Left-breast mammogram, medio-lateral oblique. 59 y/o patient.
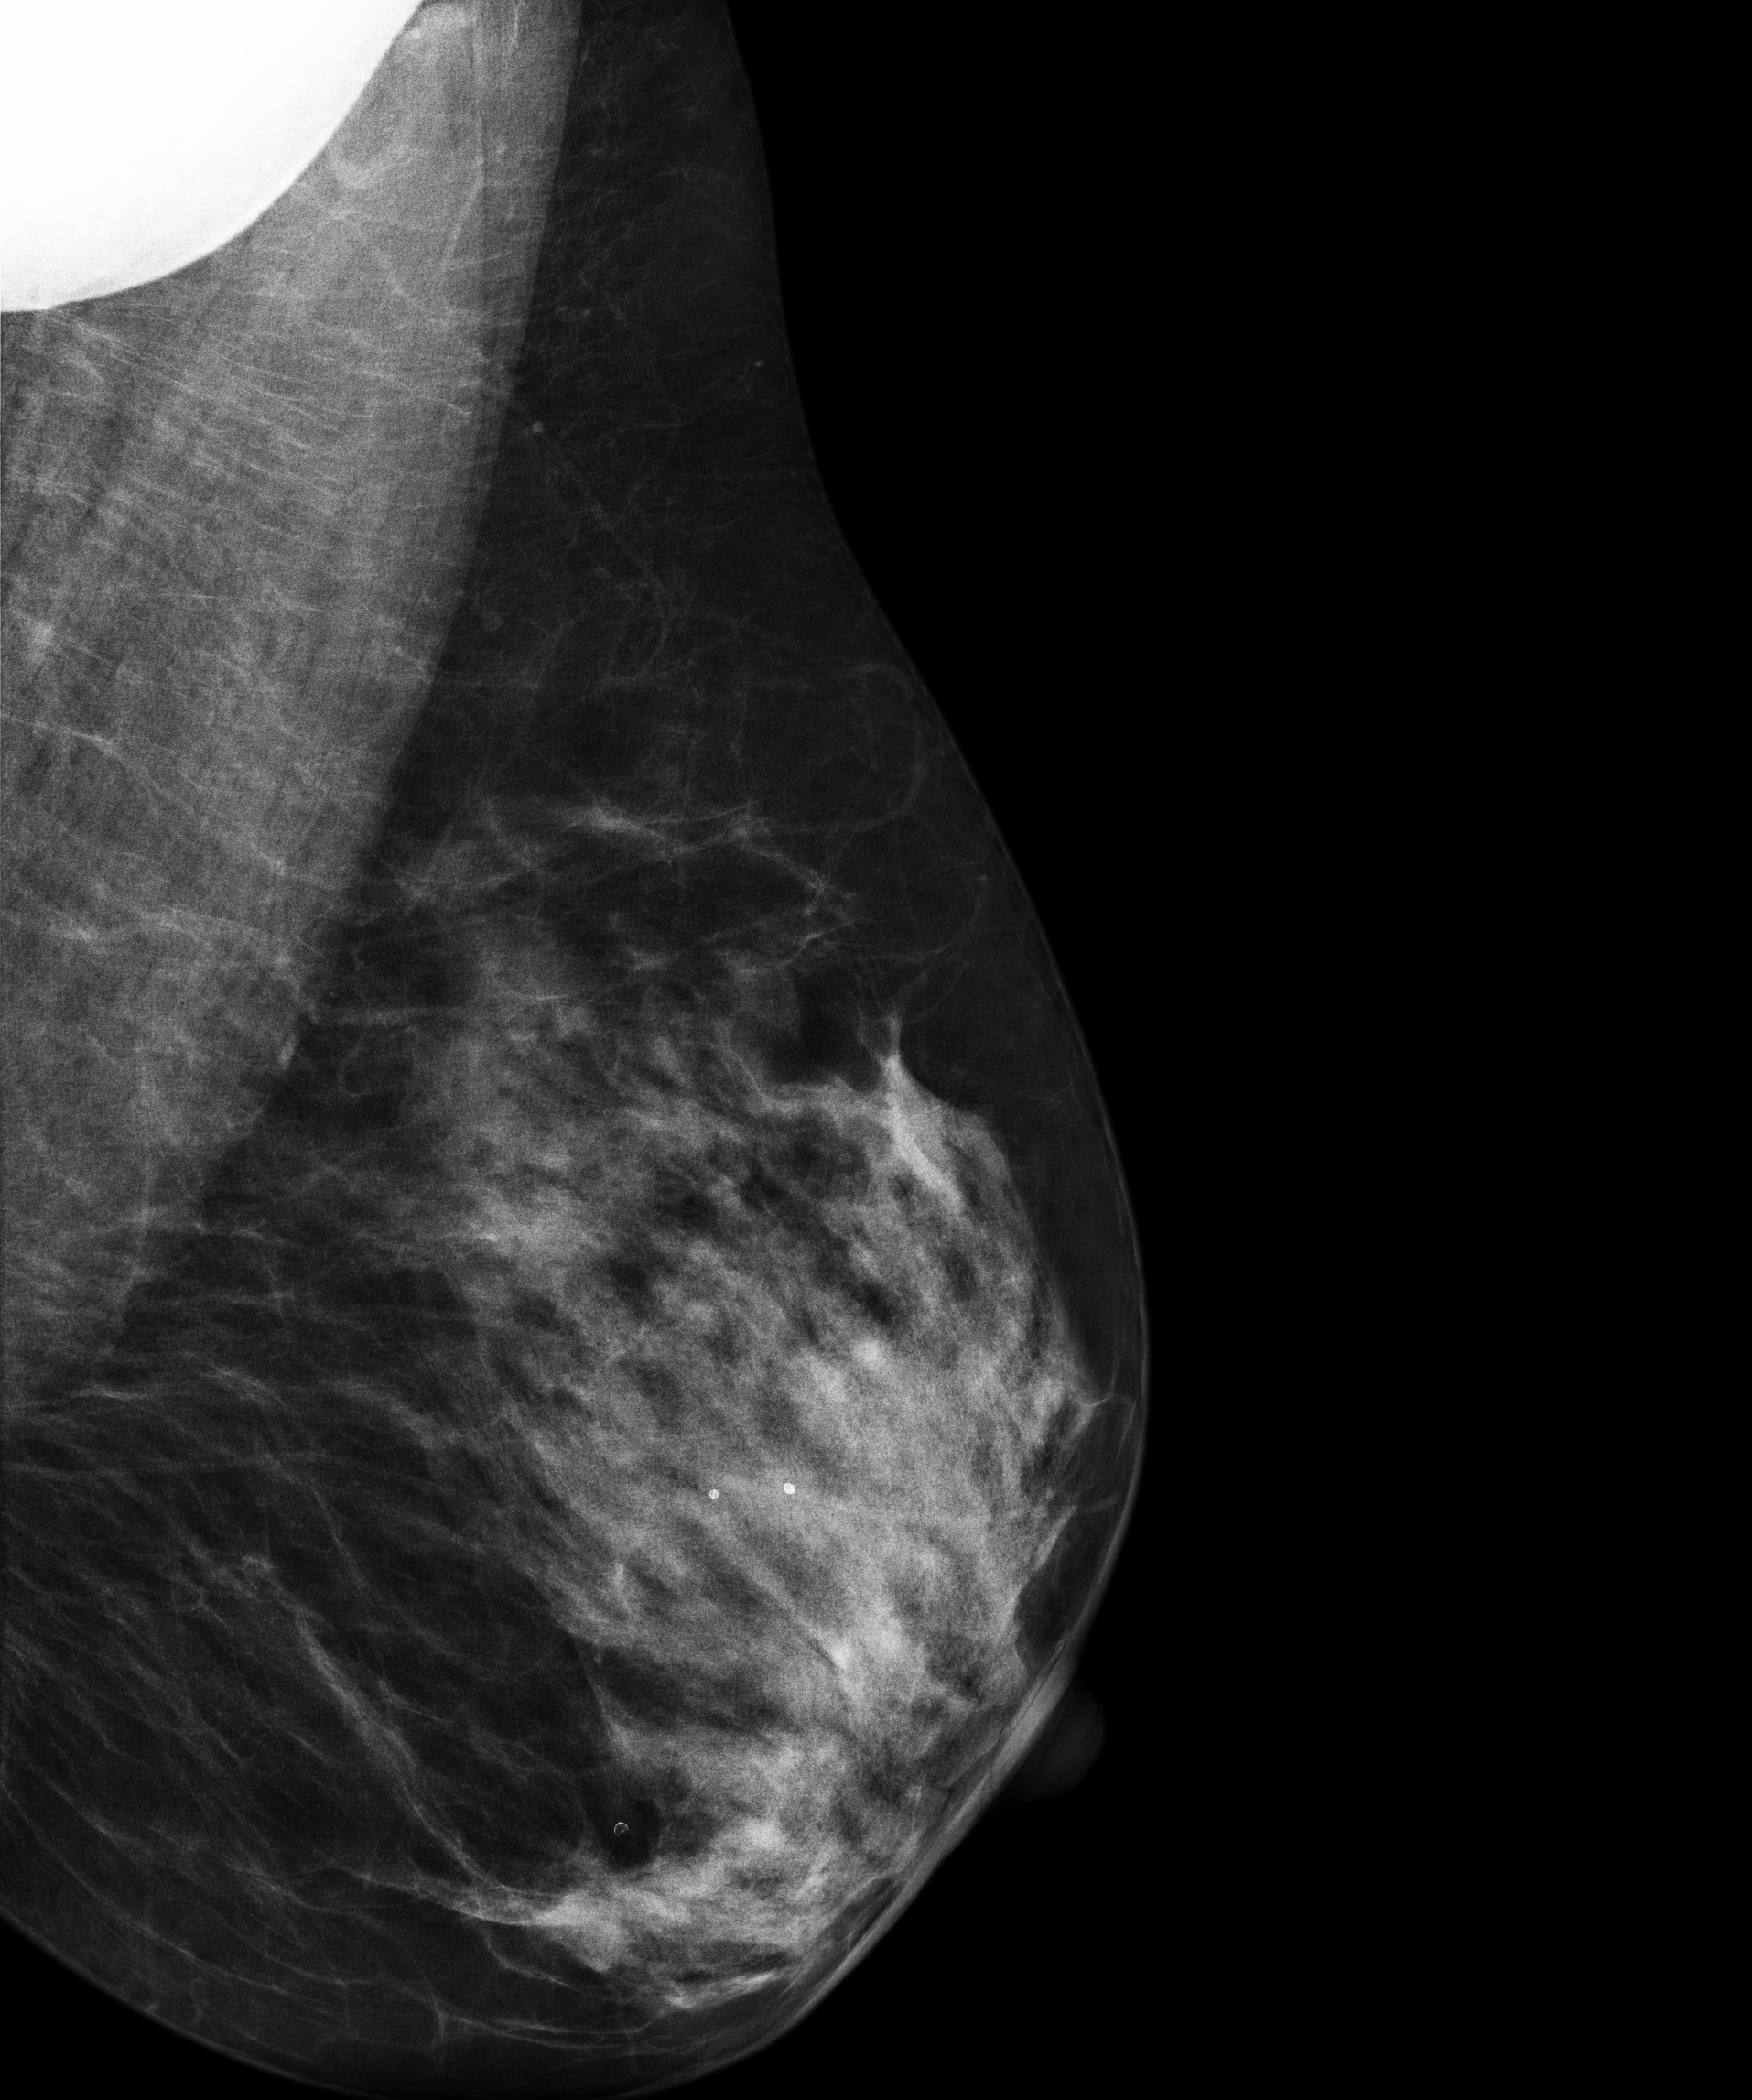
Contralateral breast — no documented abnormality on this side.